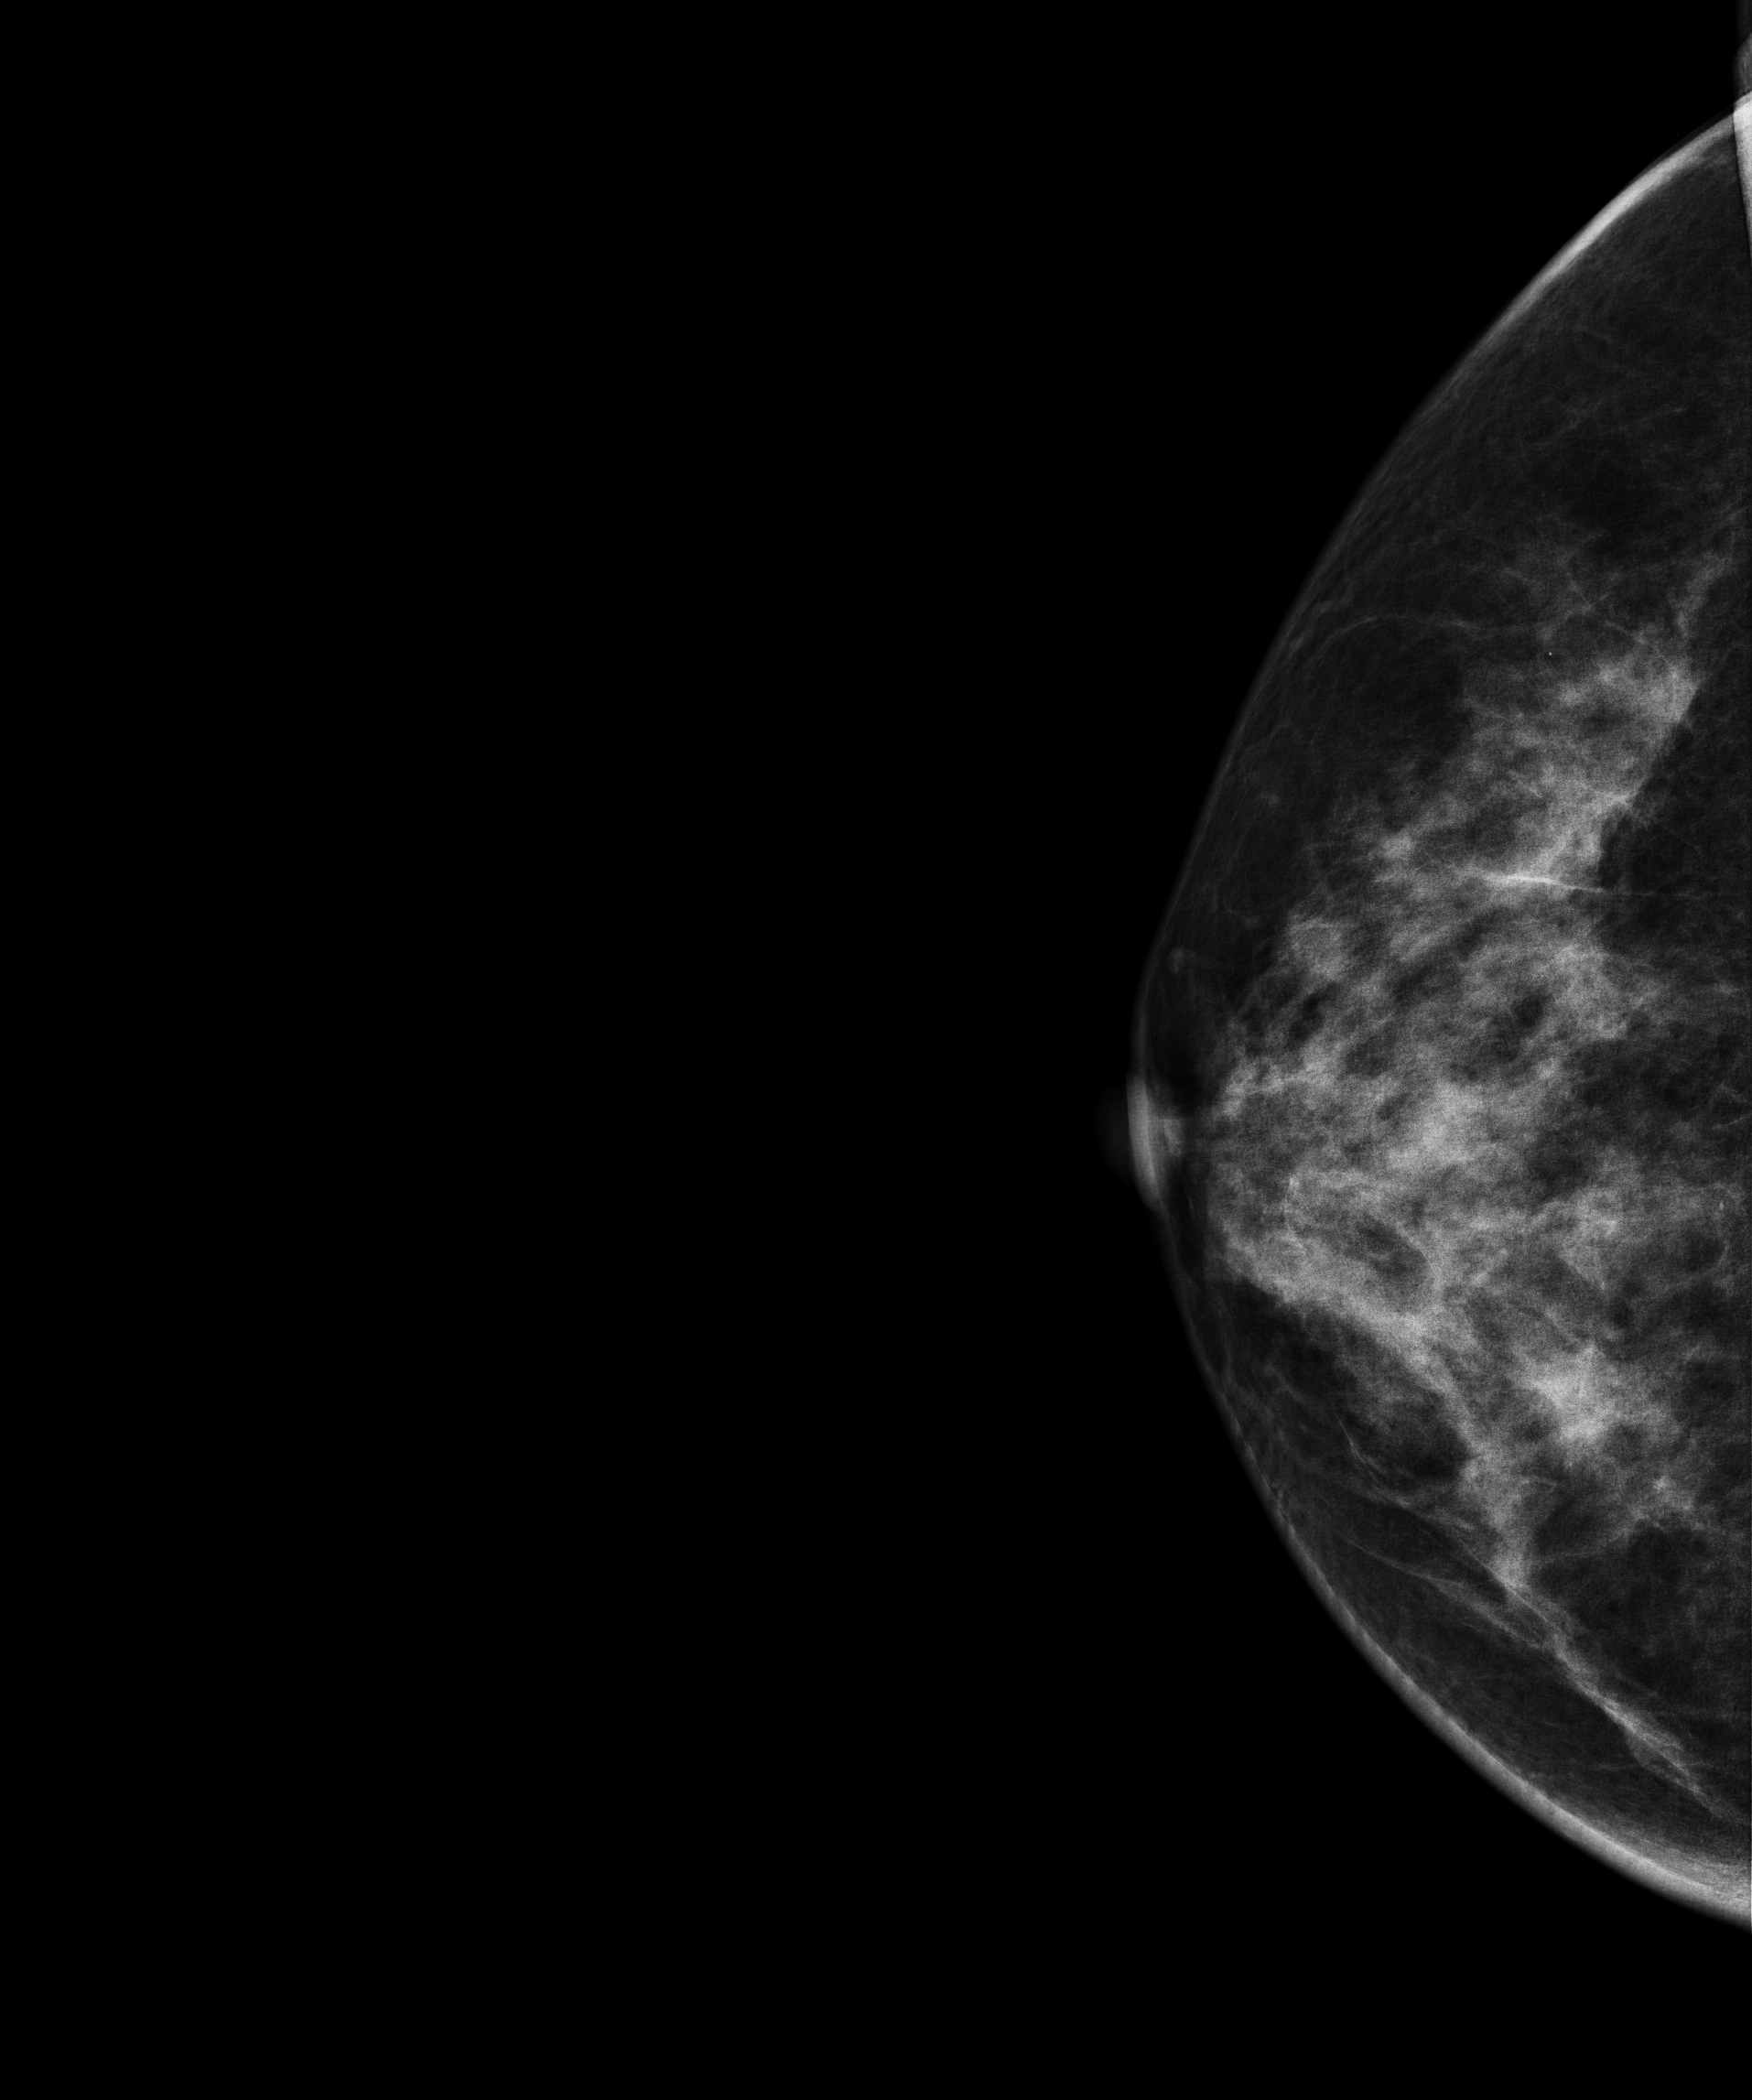
Cranio-caudal mammogram of the right breast. 53-year-old patient.
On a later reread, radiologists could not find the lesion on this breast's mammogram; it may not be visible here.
This breast has a mass, biopsy-confirmed benign.